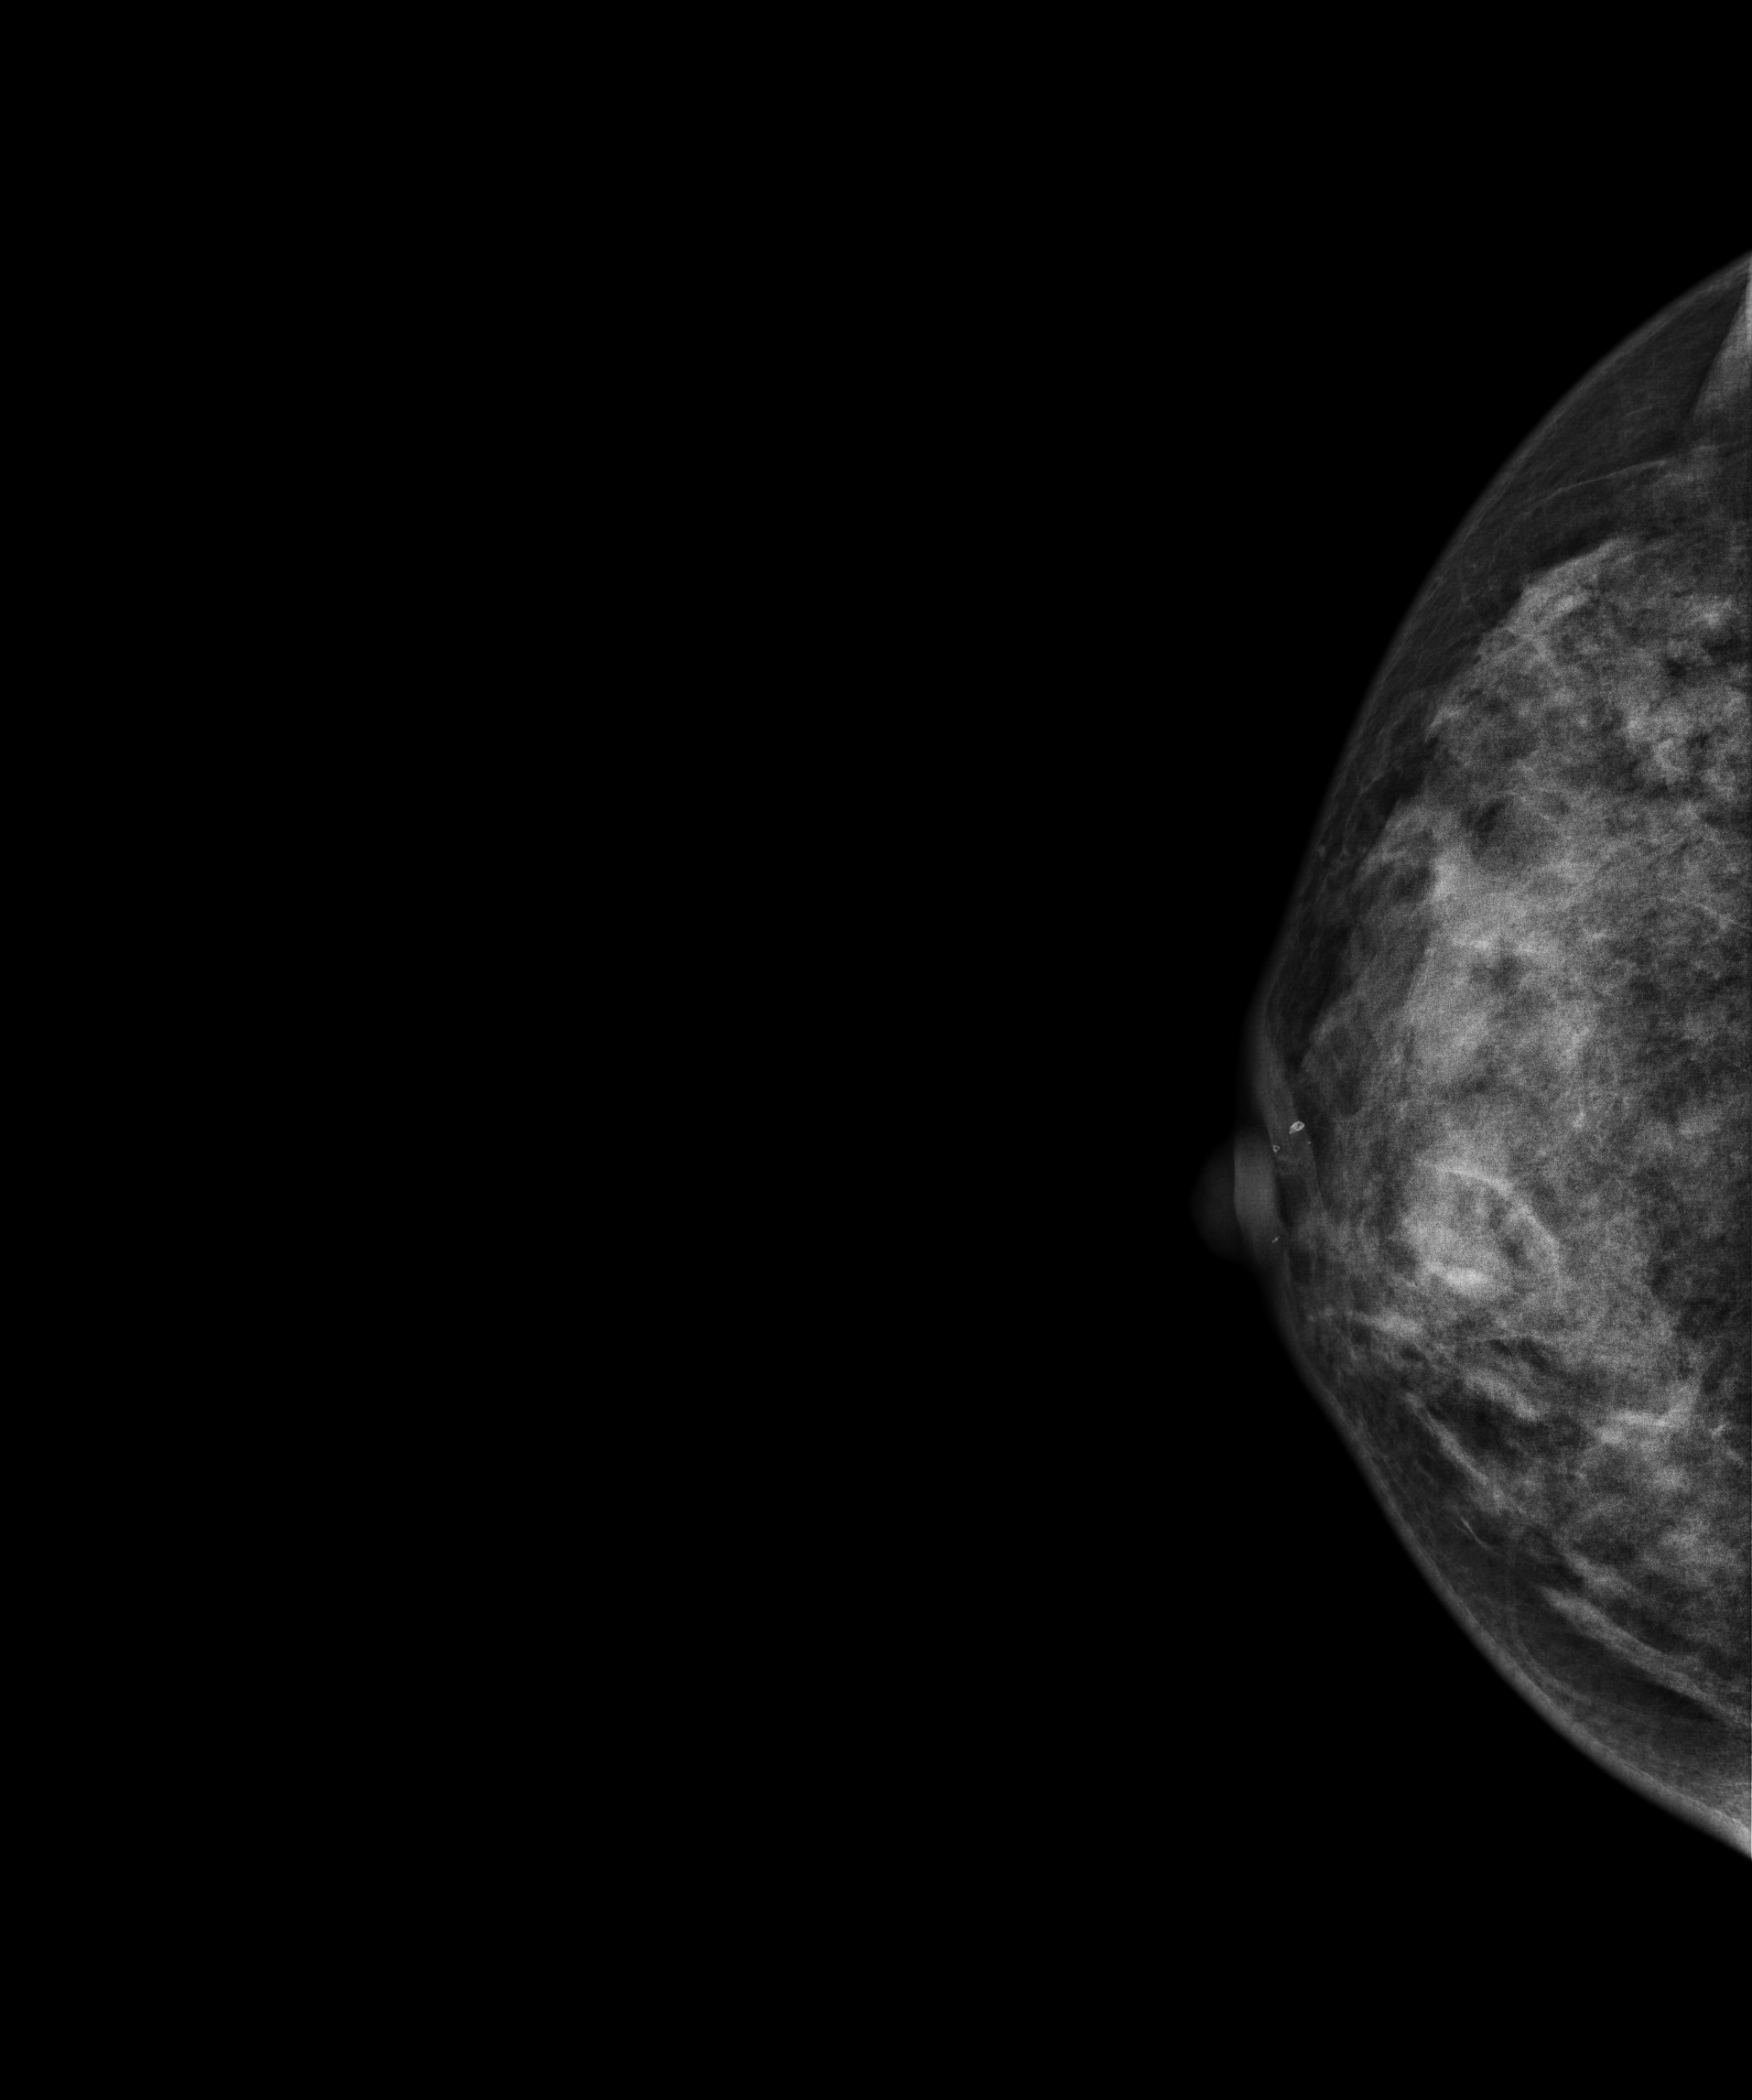
Right-breast mammogram, cranio-caudal. 43 y/o patient.
This breast has a mass, histologically confirmed malignant. Molecular subtype: HER2-enriched.